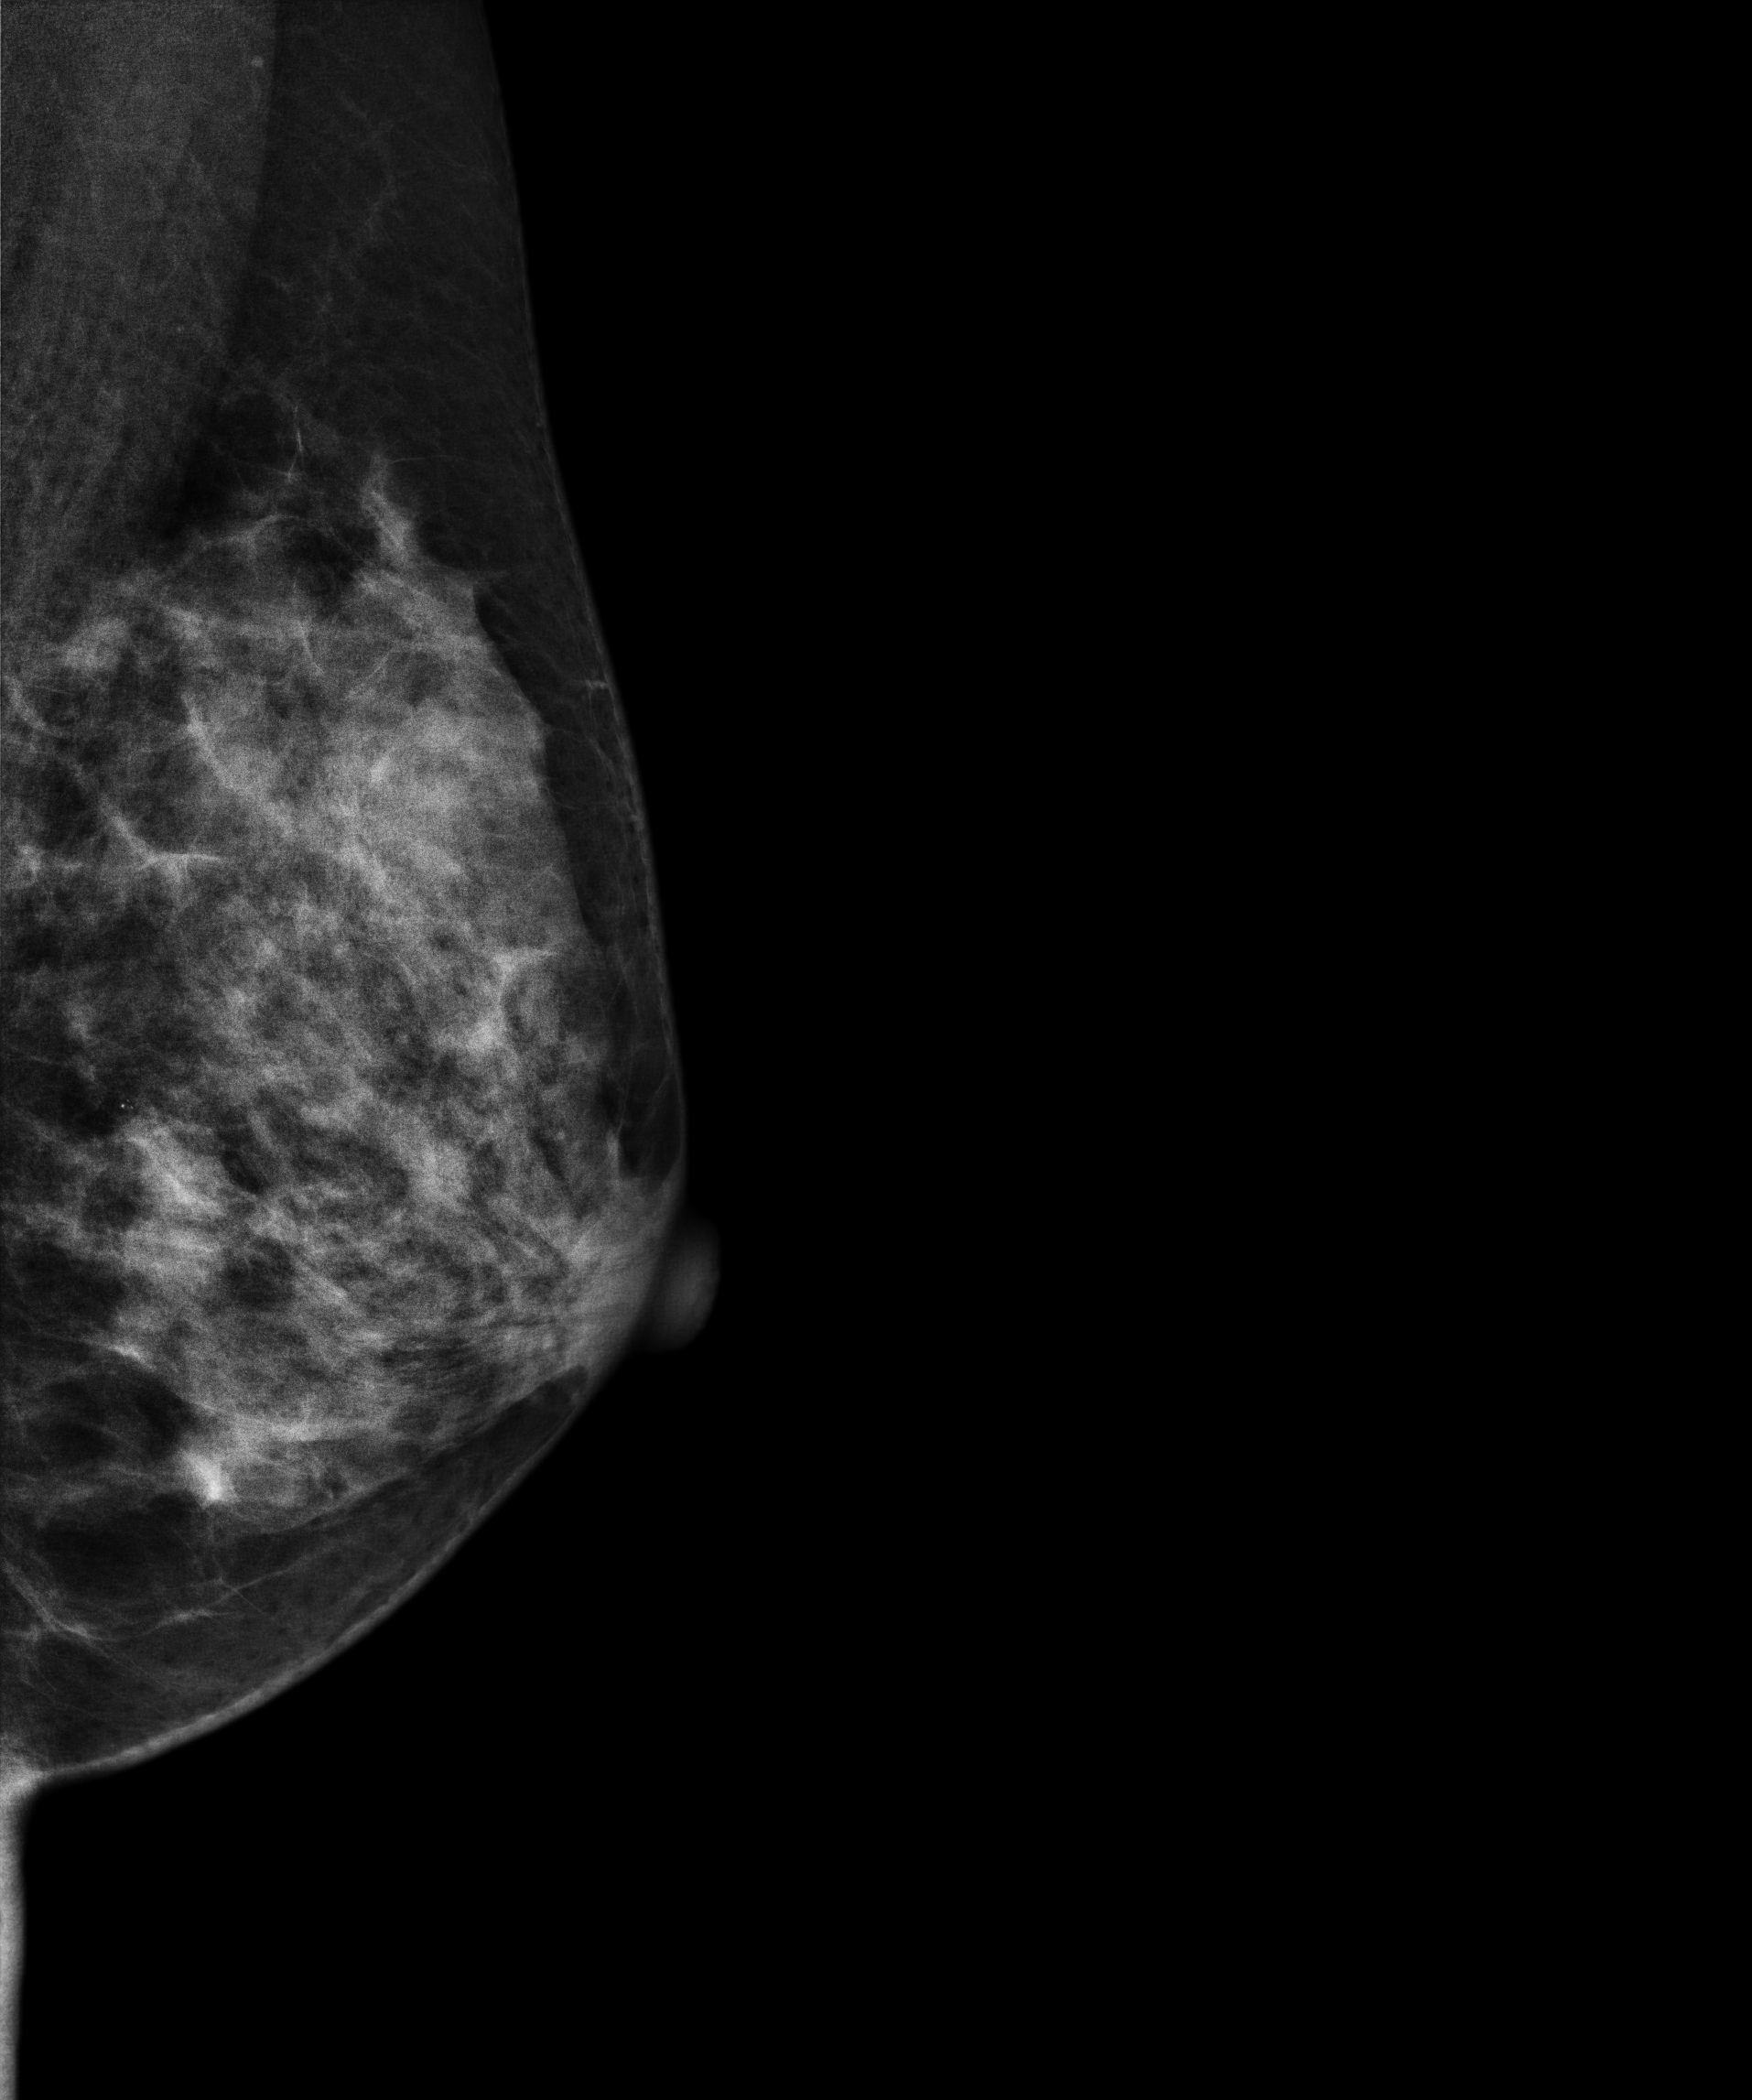
Digital mammography. Left breast, MLO projection. 45 y/o patient.
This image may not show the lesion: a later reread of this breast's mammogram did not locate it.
This breast has a mass and calcifications, histologically confirmed malignant.